Digital mammography. Right breast, cranio-caudal projection. 59 y/o patient.
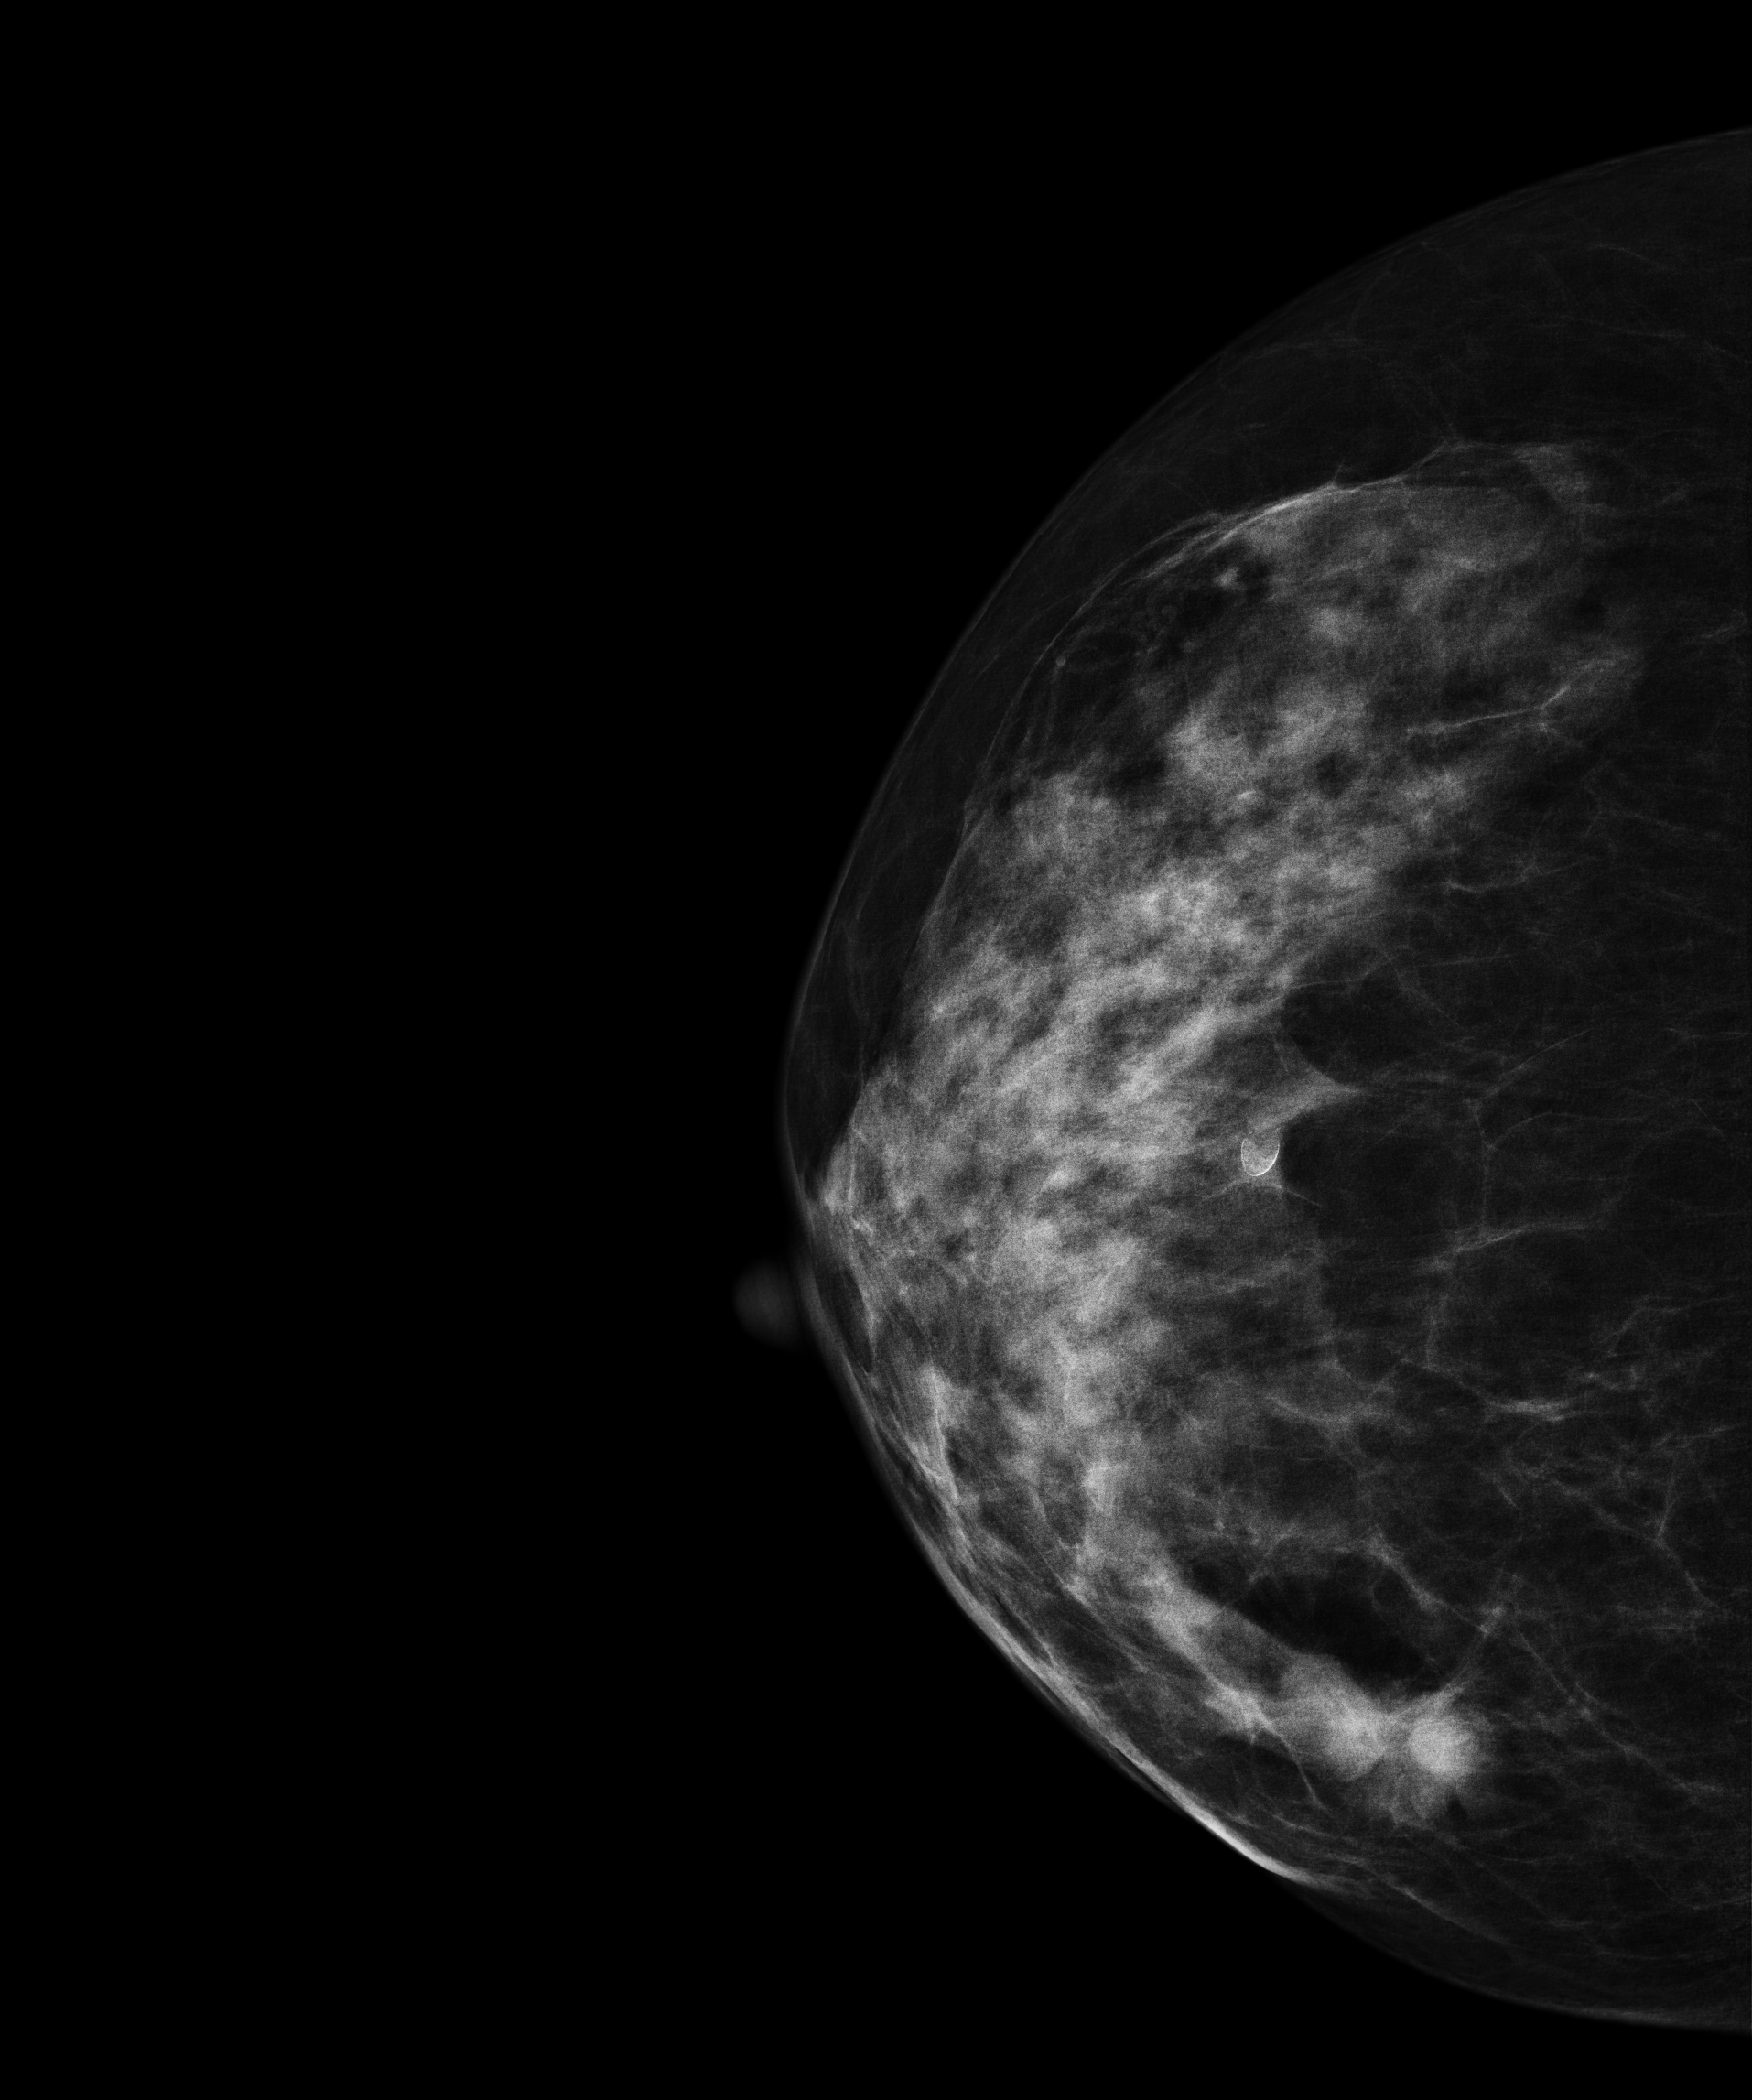
This breast has a mass, histologically confirmed malignant. Molecular subtype: luminal B.